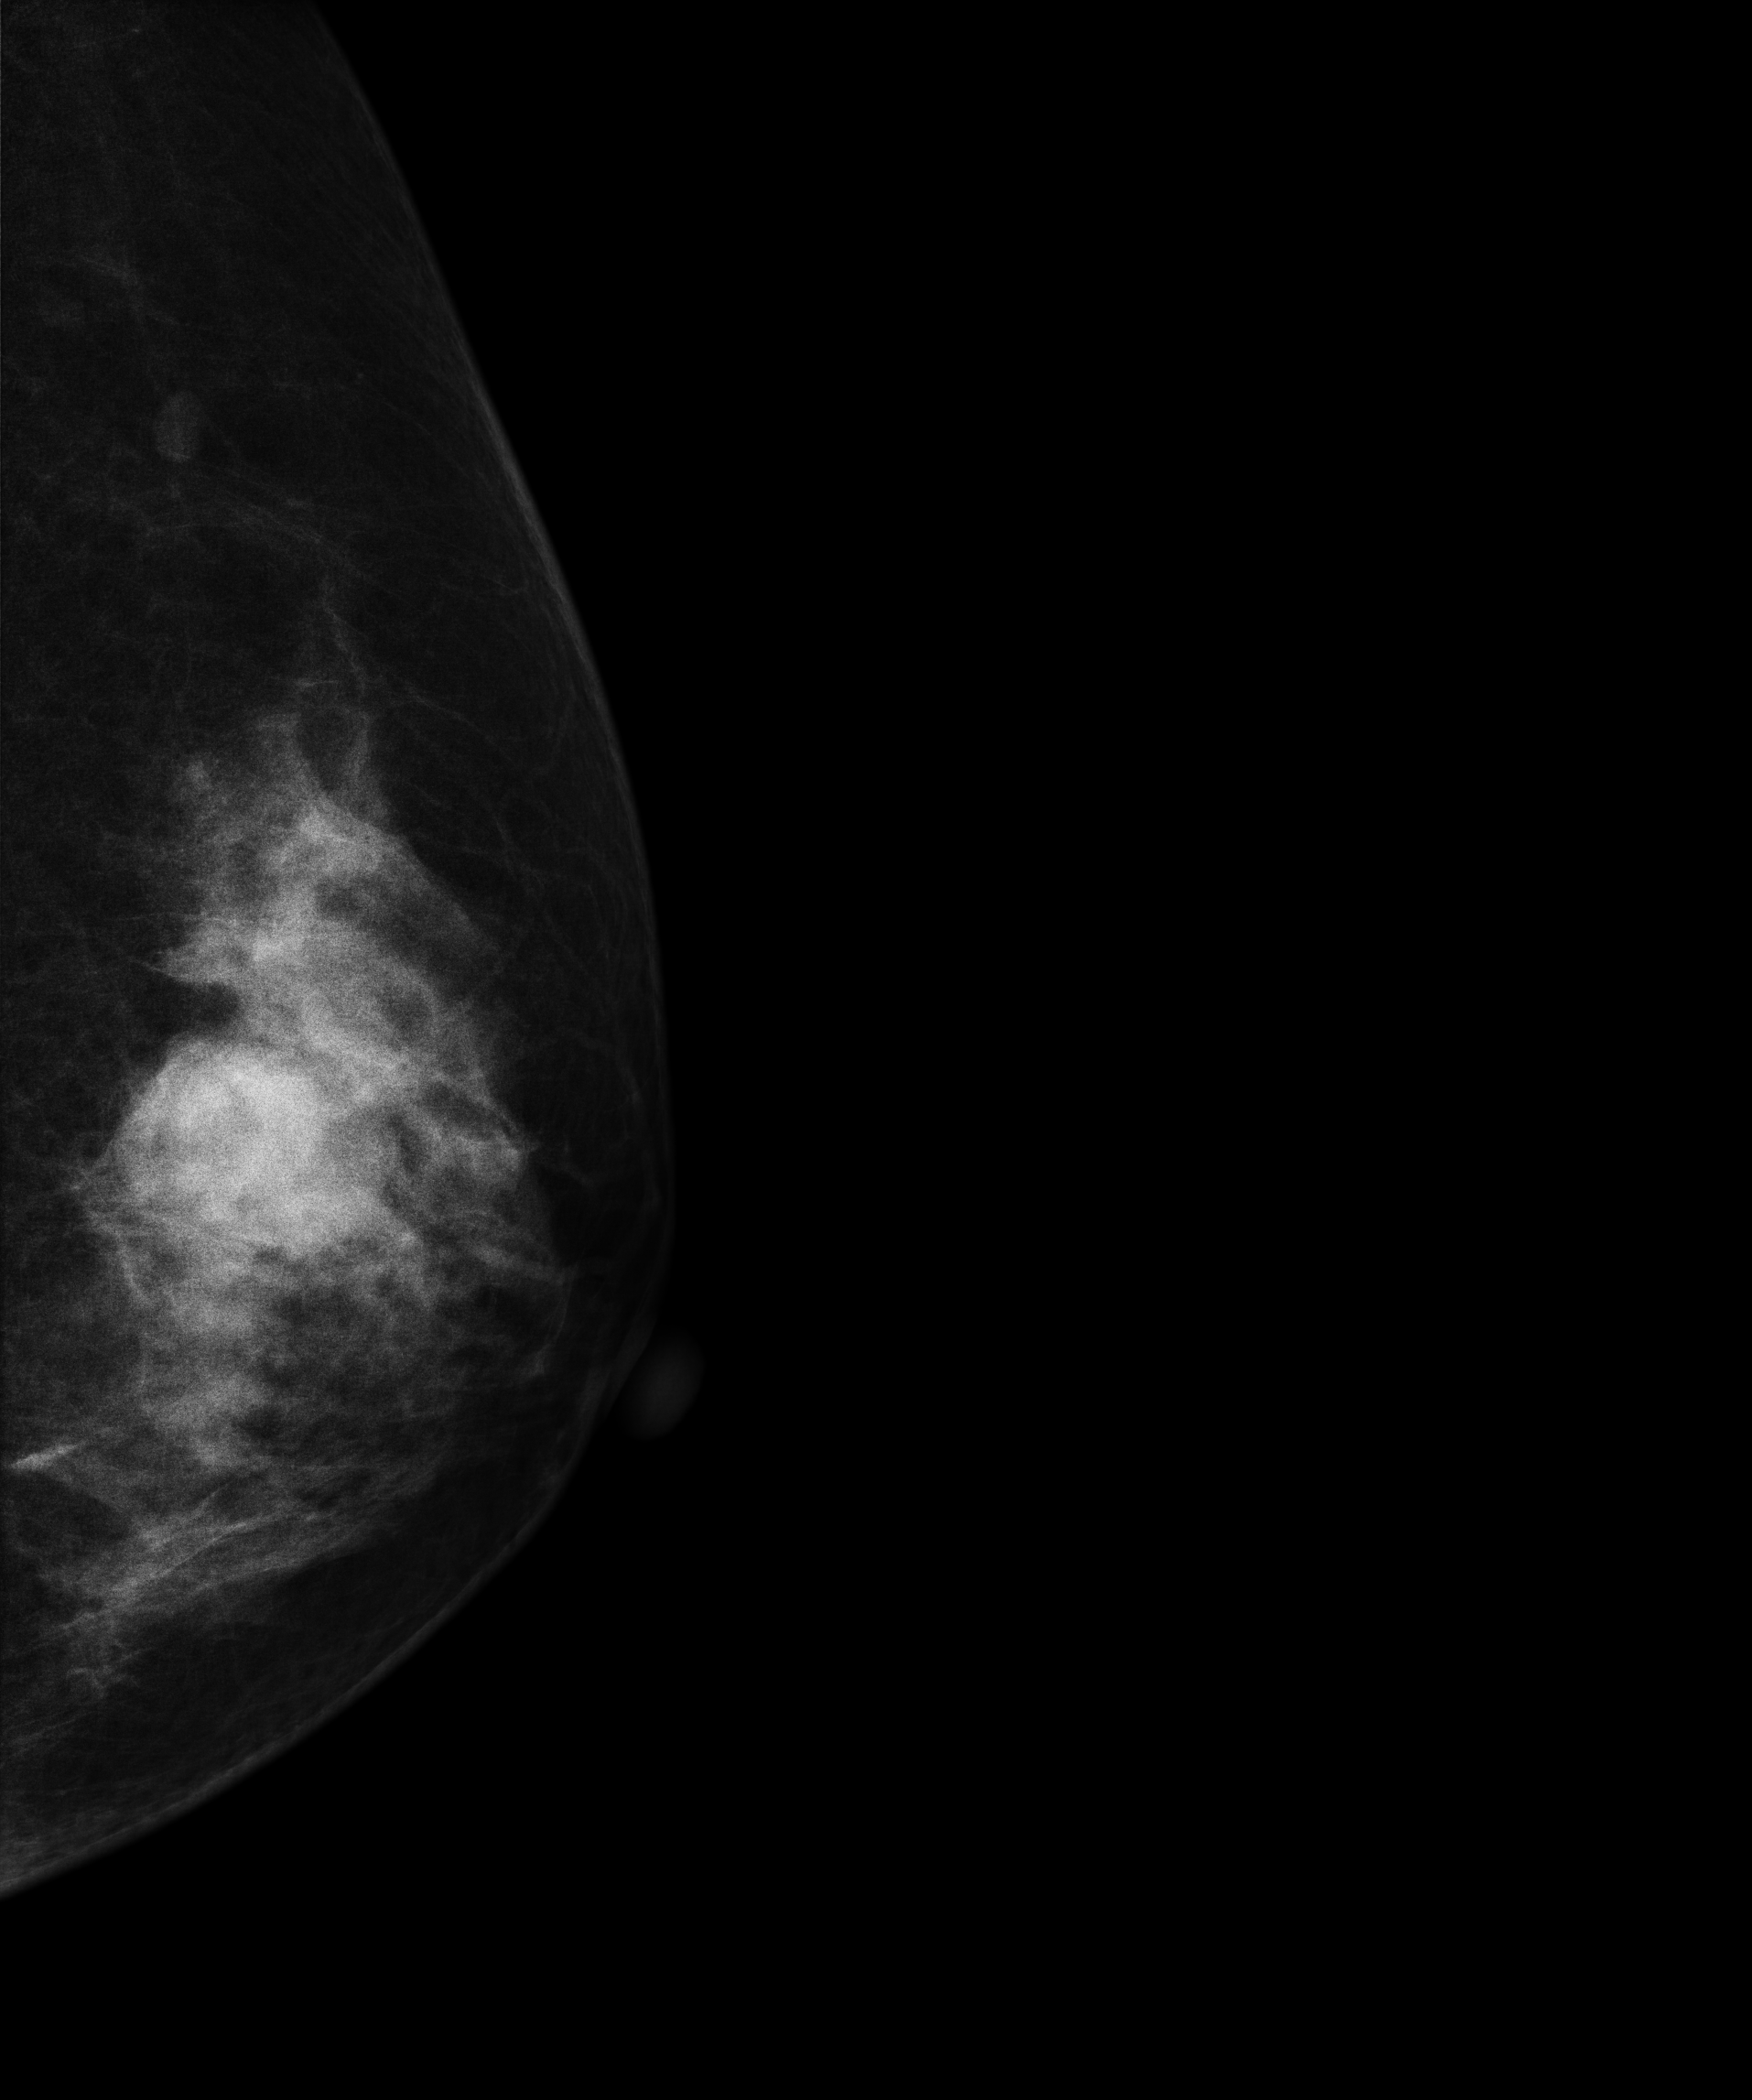
Digital mammography. Left breast, CC projection. 47-year-old patient.
This breast has a mass, biopsy-confirmed malignant.